Digital mammography. Left breast, cranio-caudal projection. 51-year-old patient.
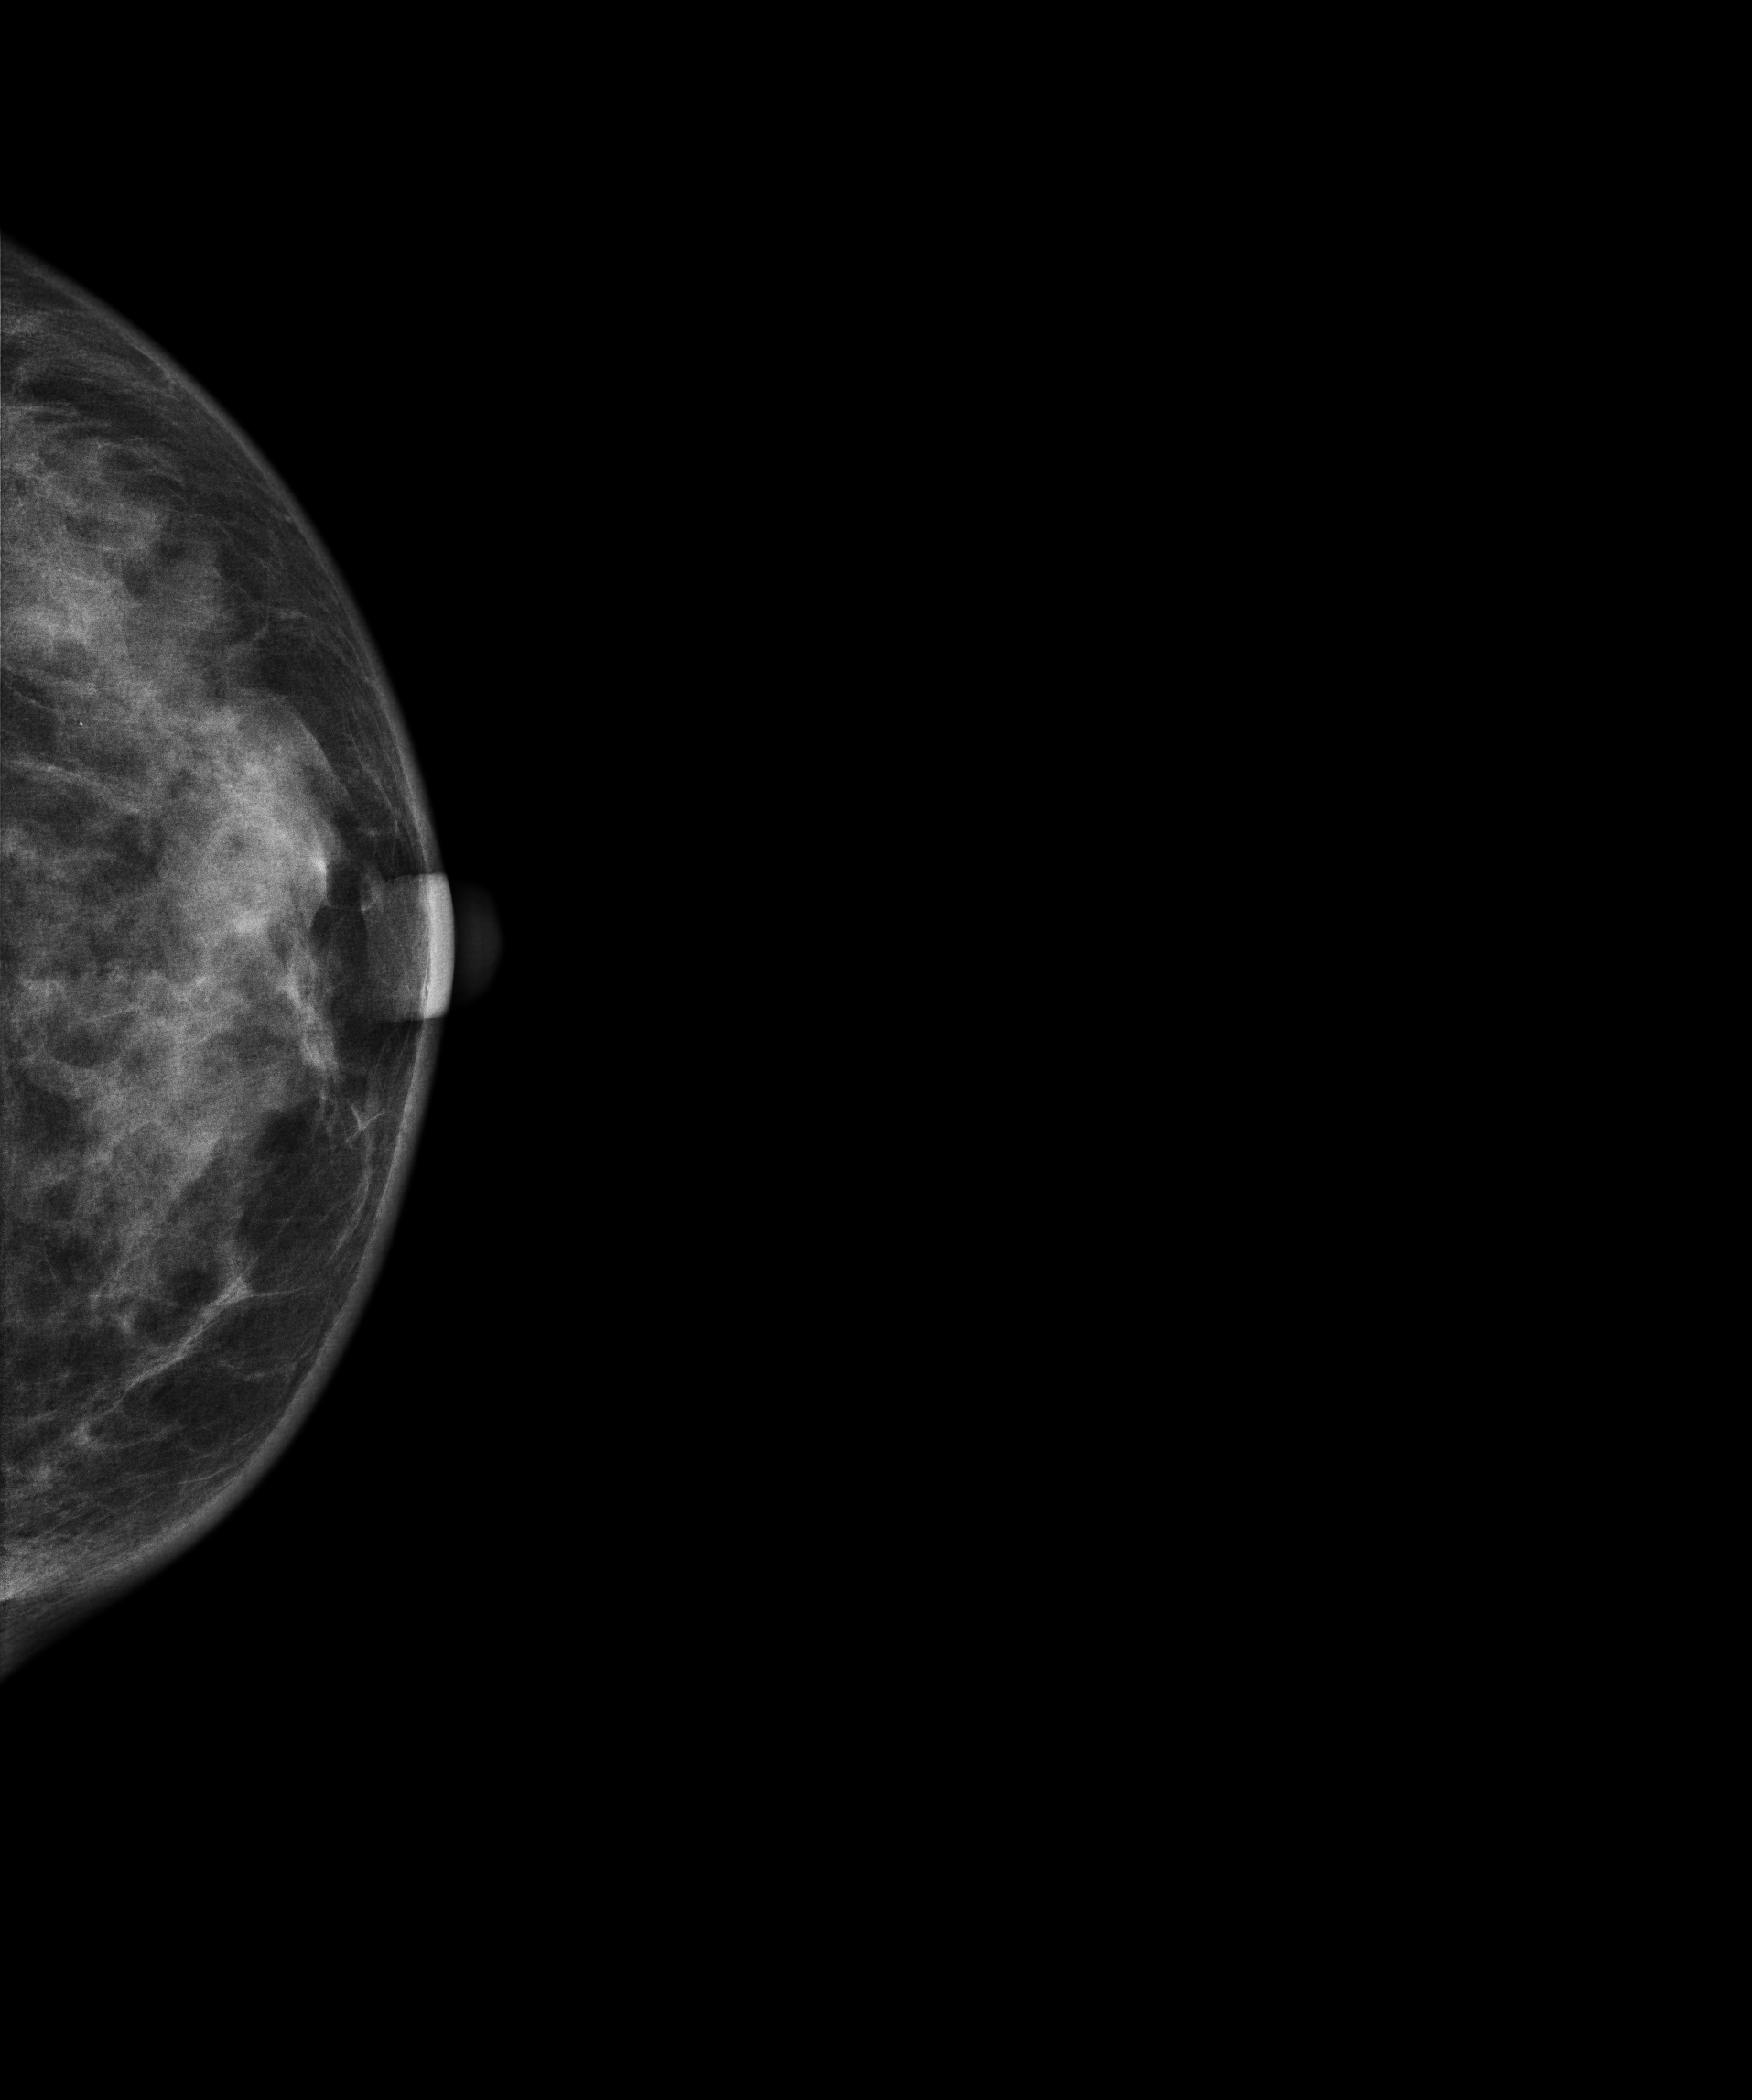
Contralateral breast — no documented abnormality on this side.